Digital mammography. Left breast, CC projection. Patient age 46.
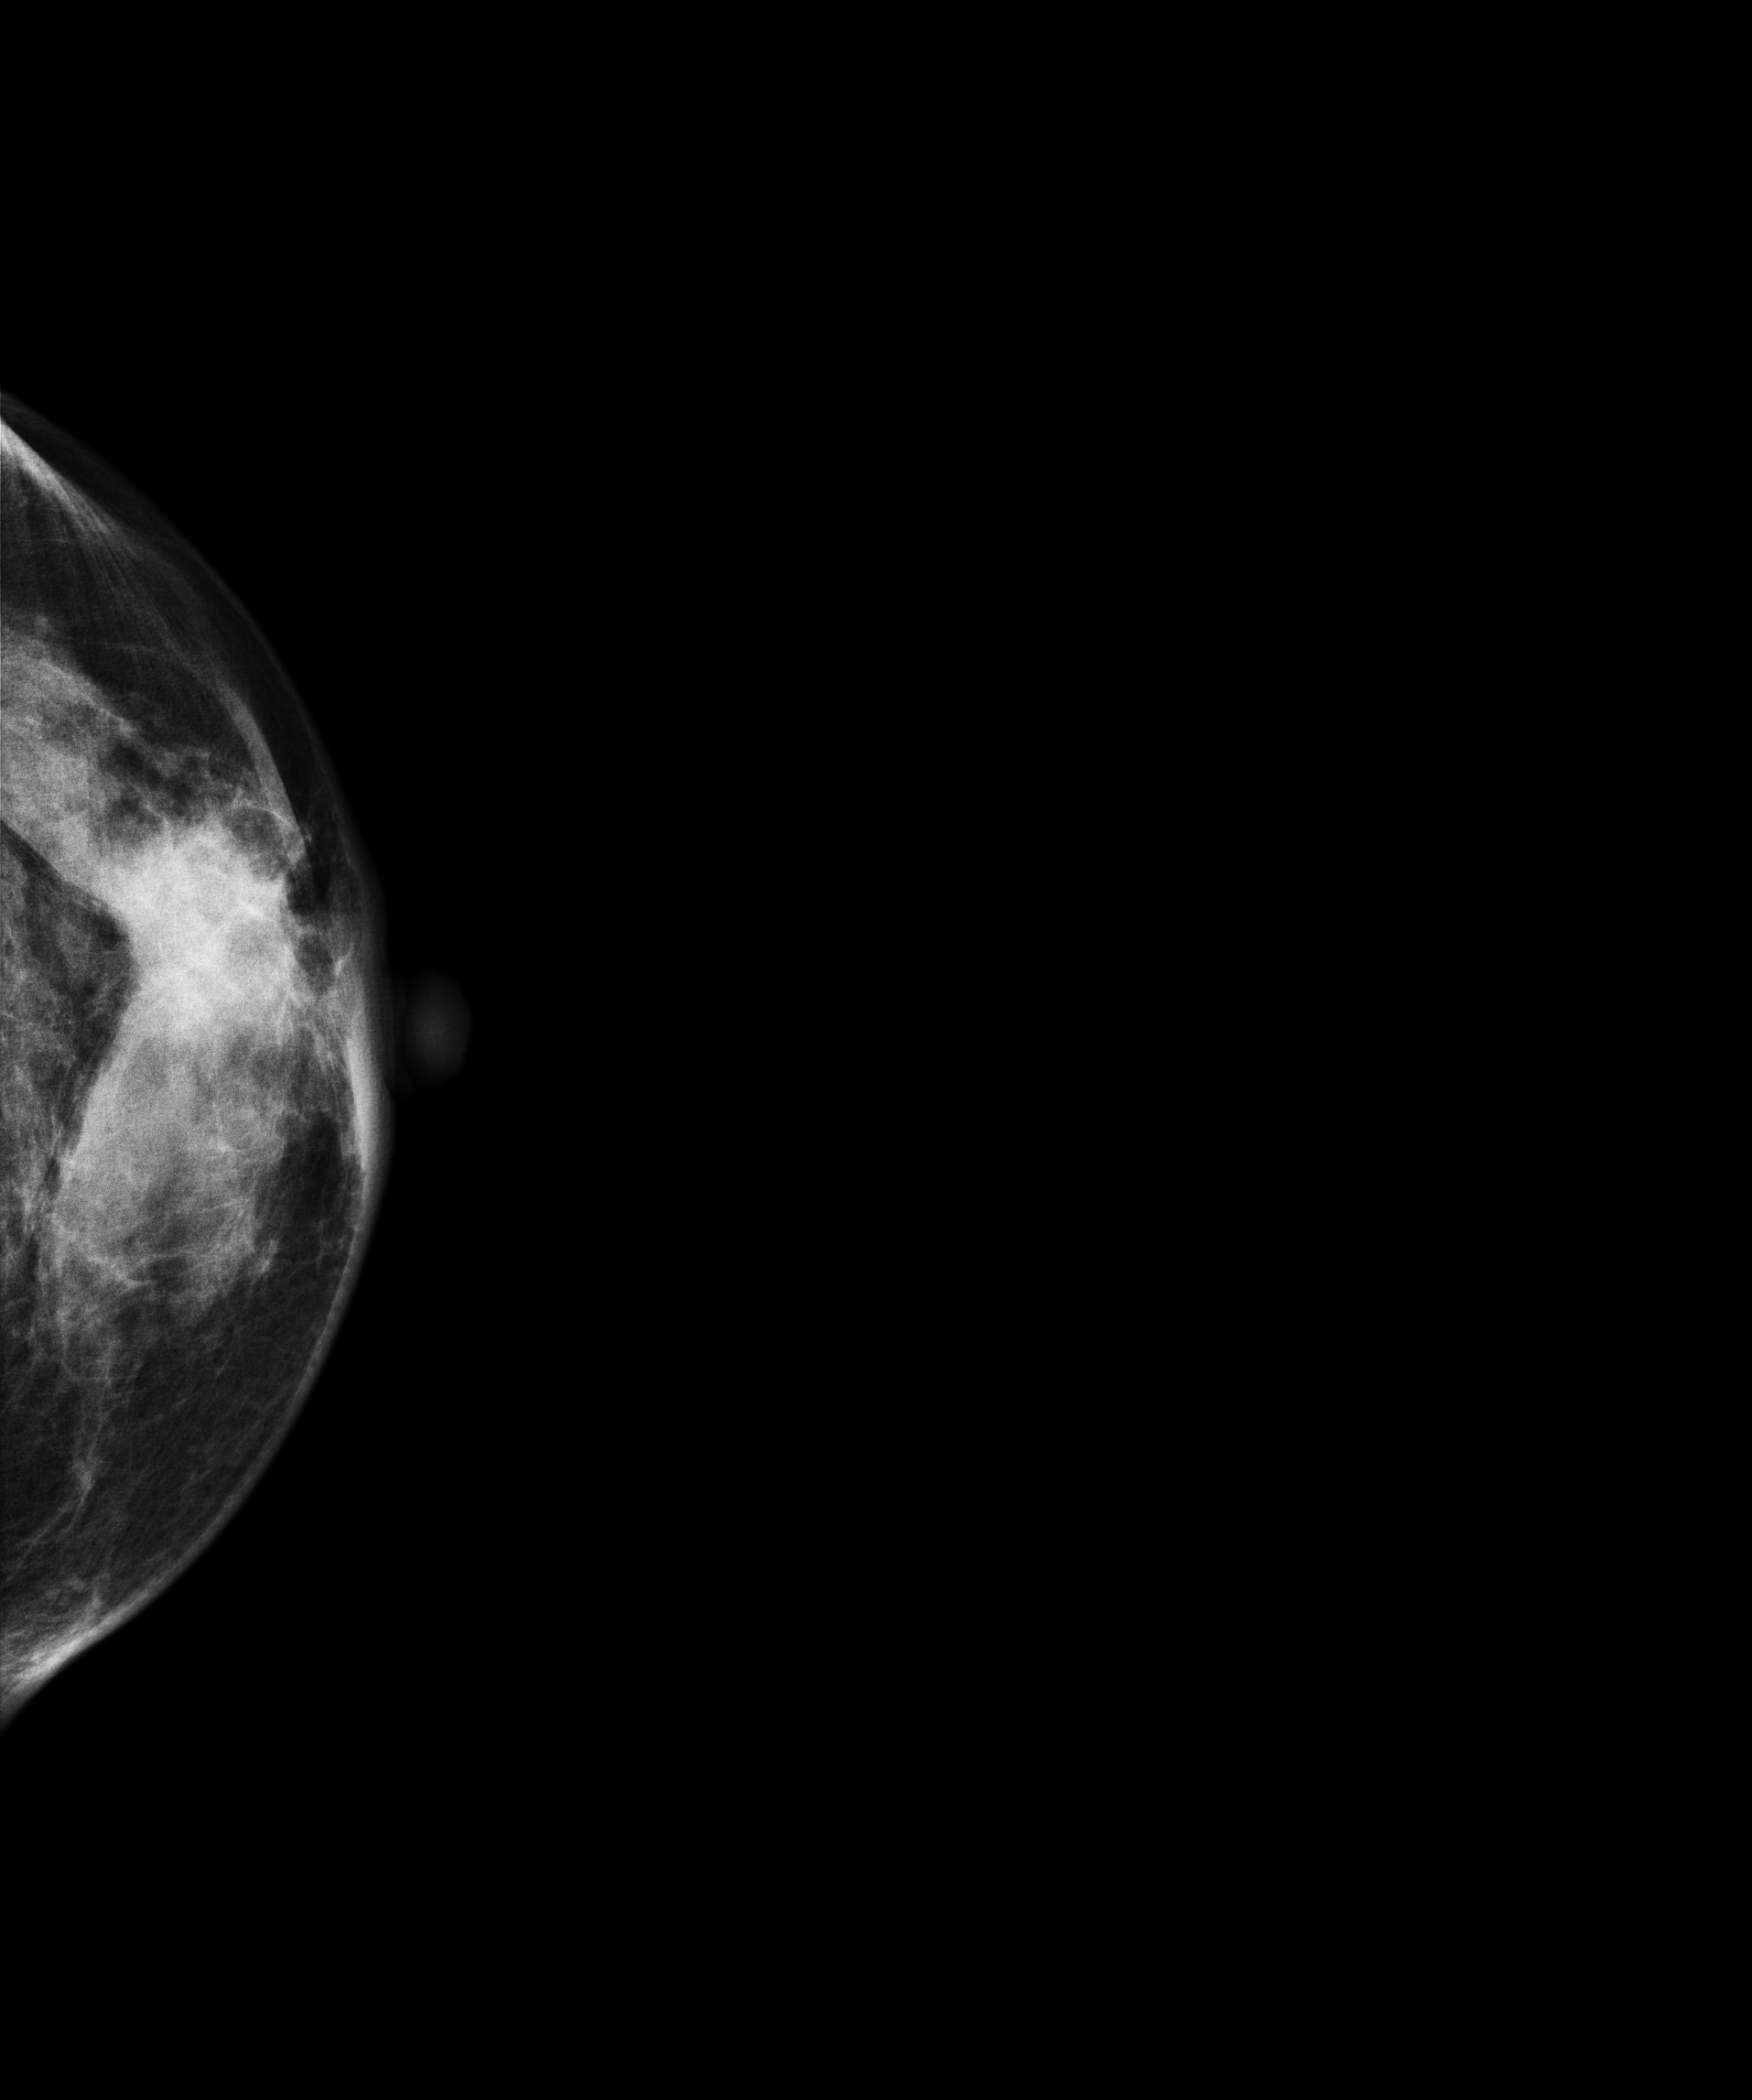
This breast has a mass, histologically confirmed malignant. Molecular subtype: luminal B.